Cranio-caudal mammogram of the left breast. 40 y/o patient.
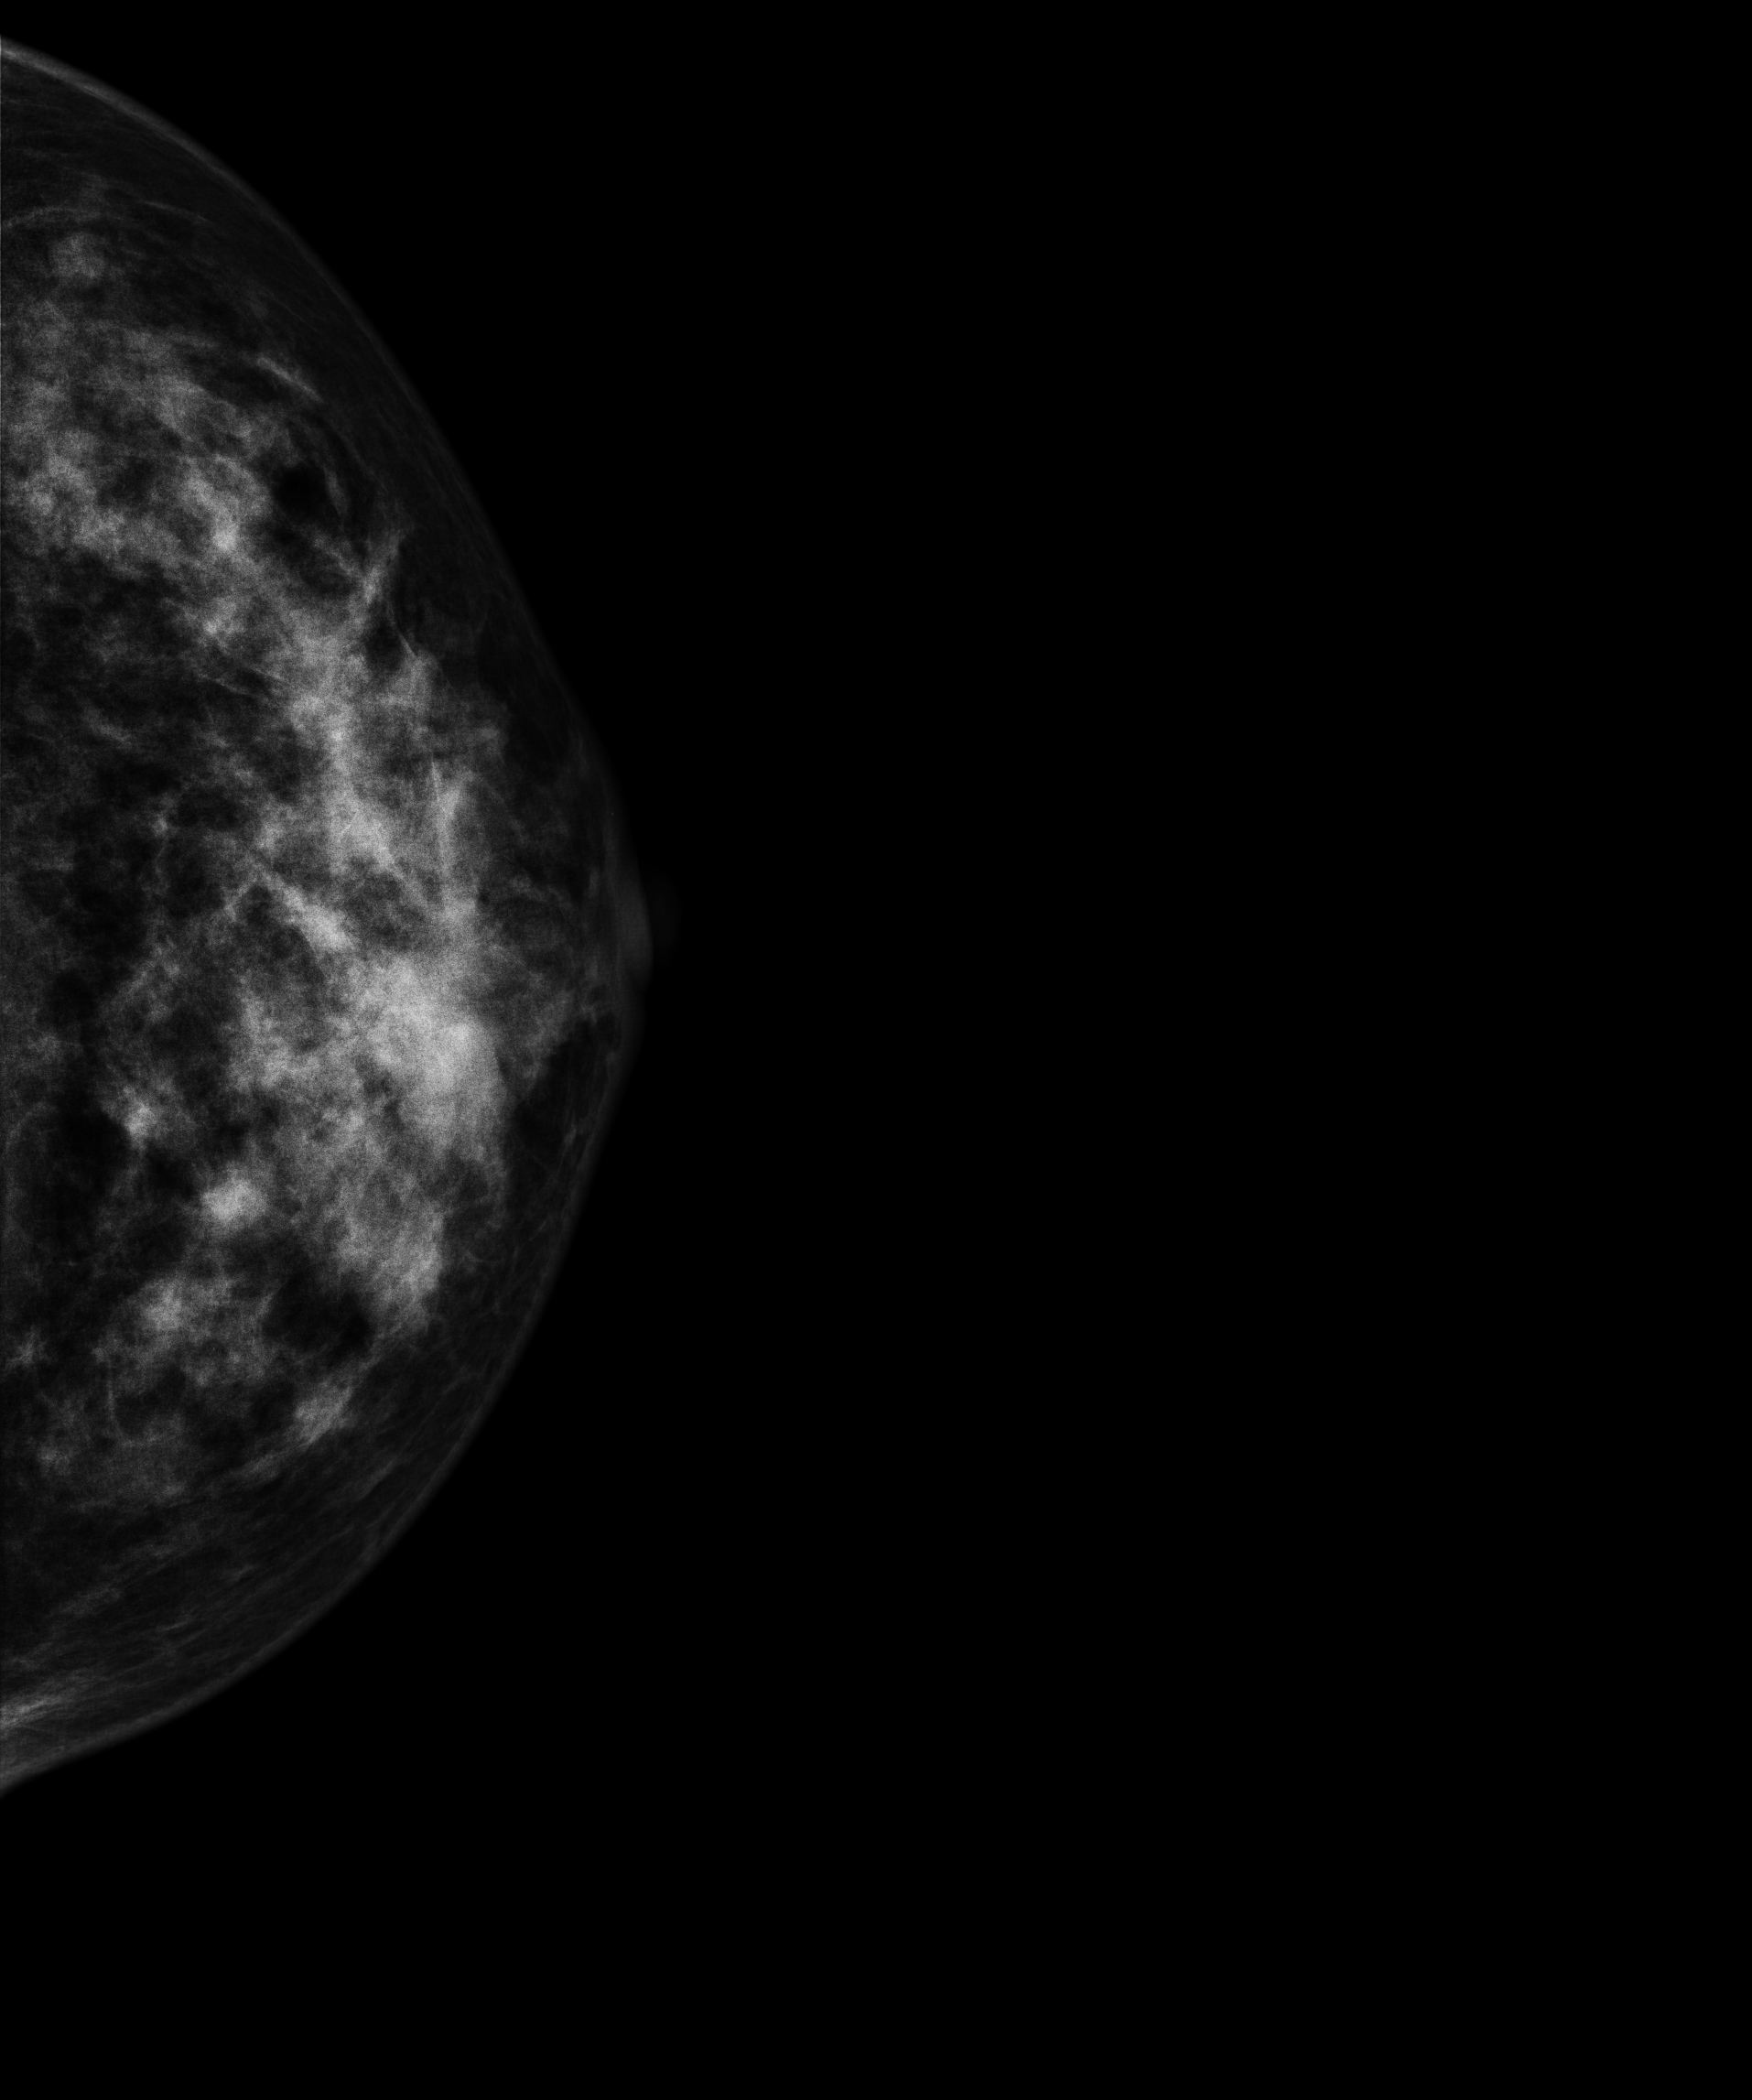
This breast has a mass, biopsy-proven malignant. Molecular subtype: luminal B.